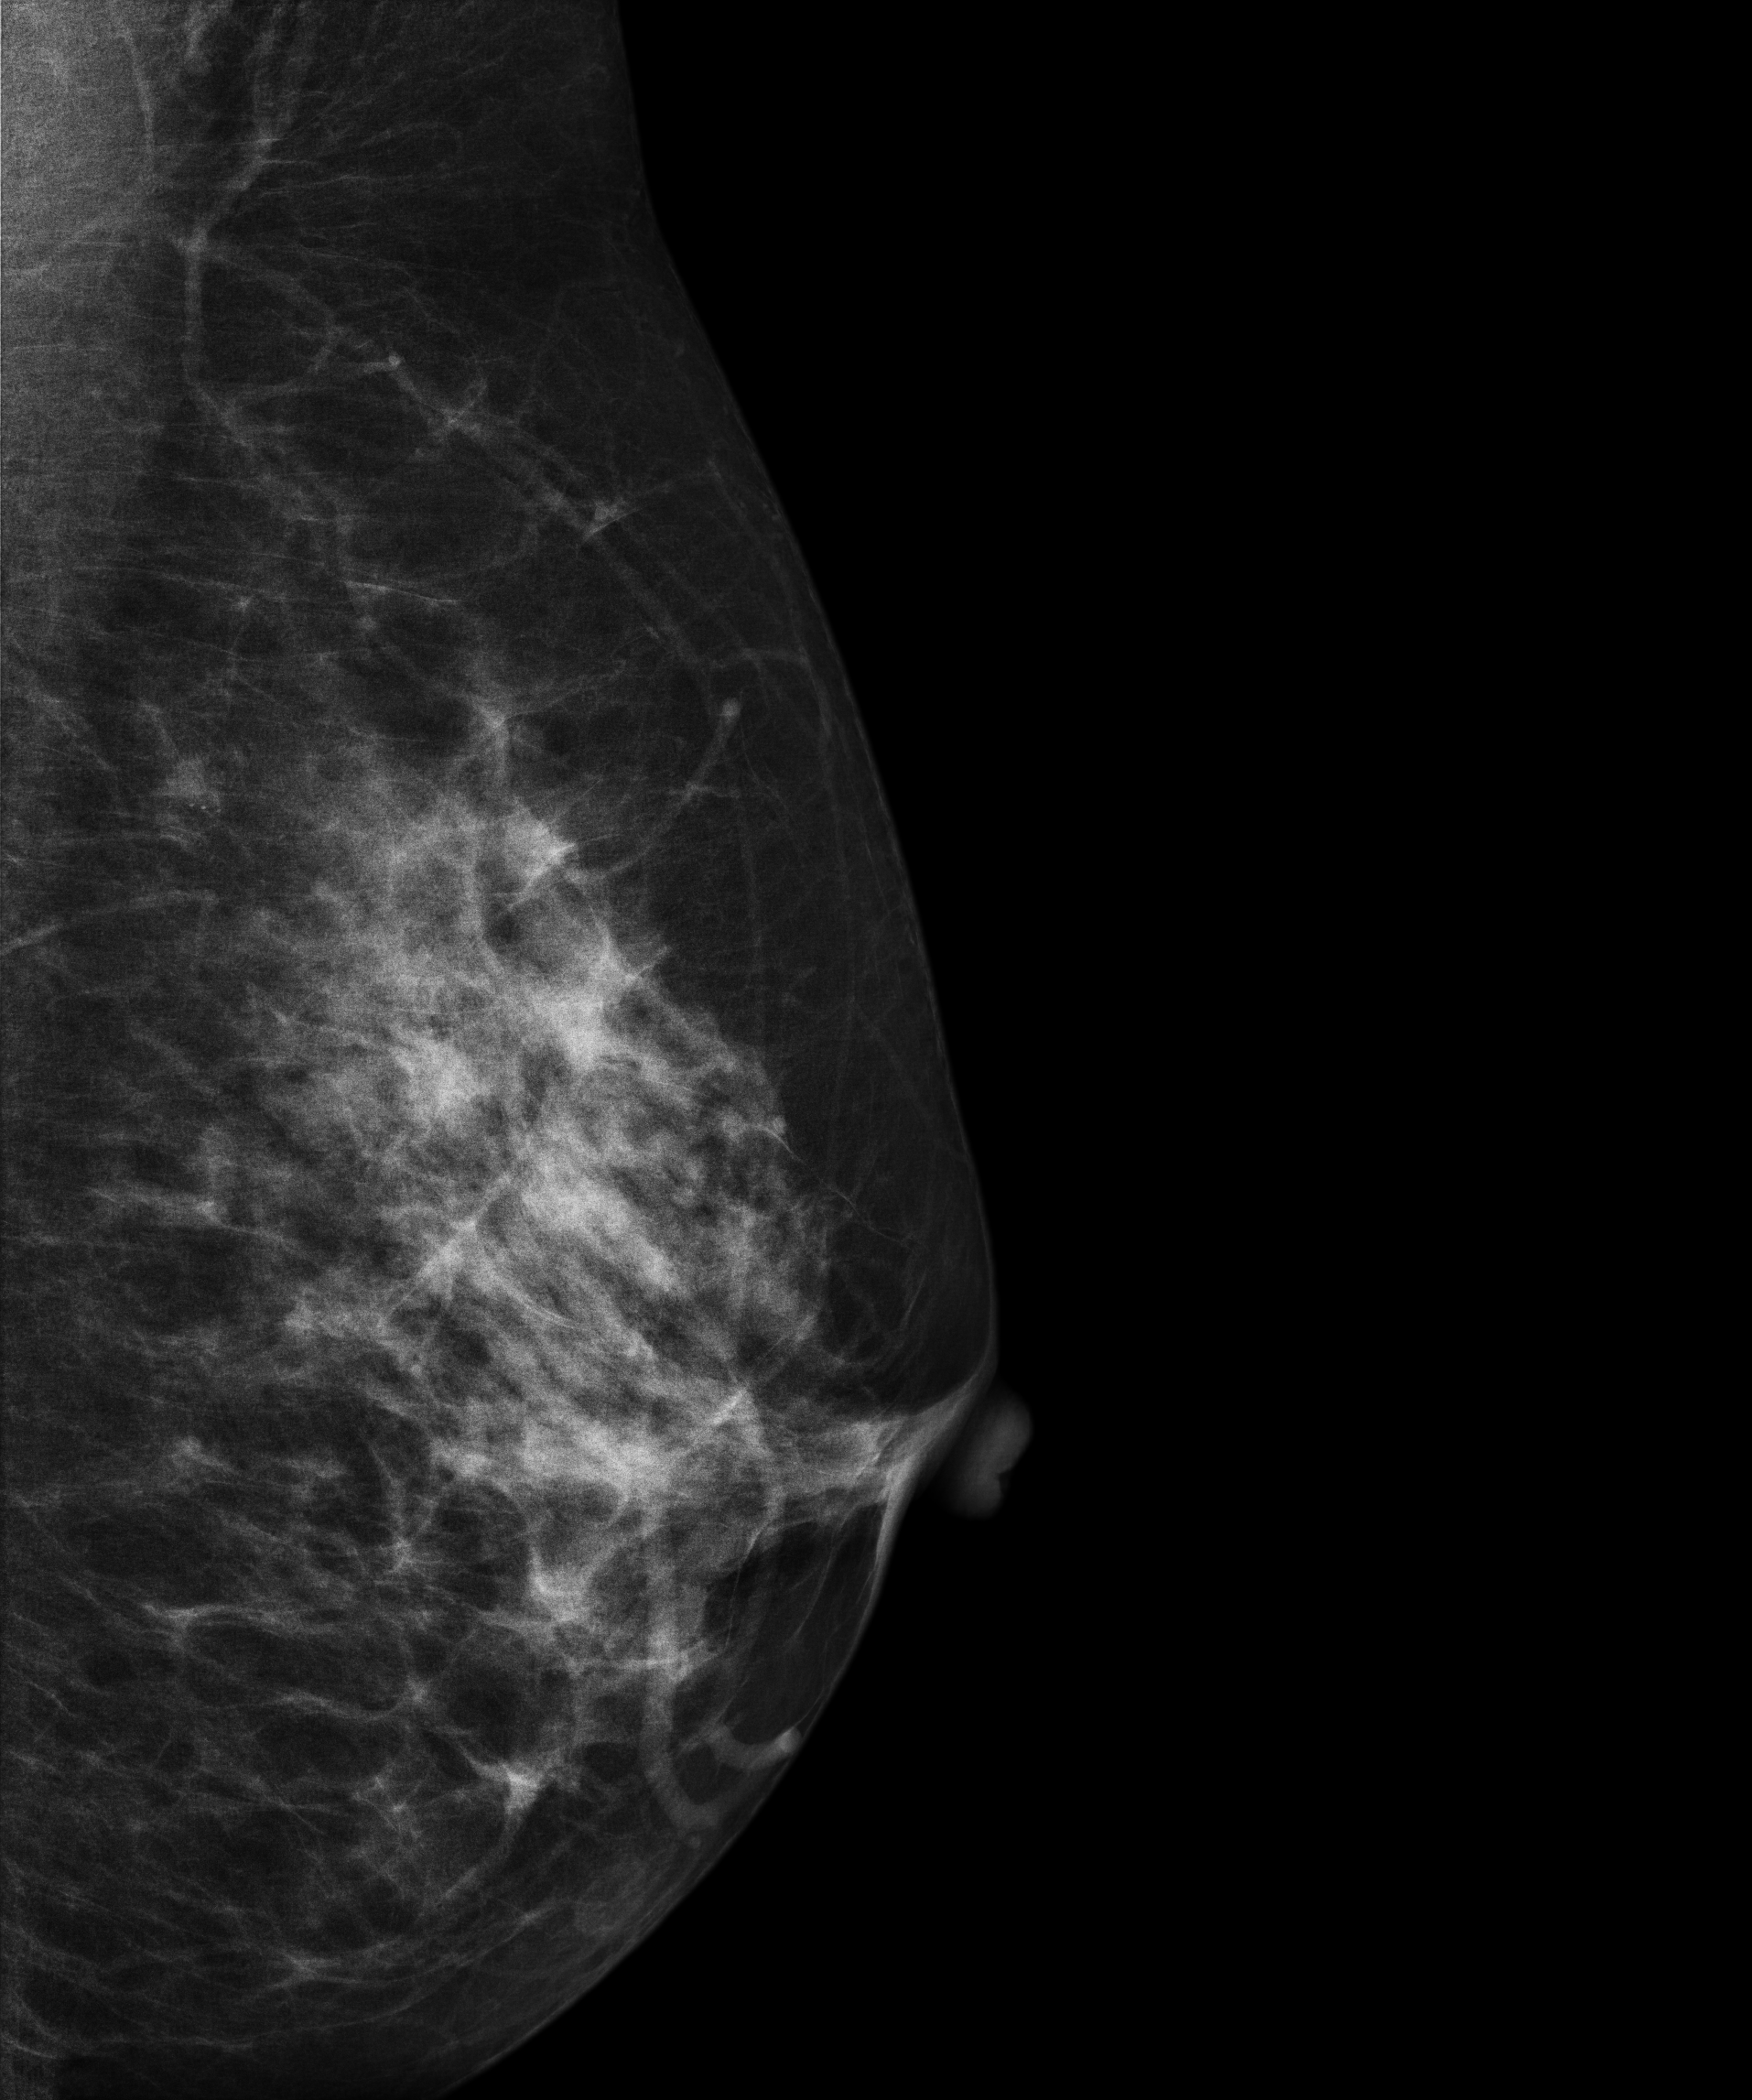
Left-breast mammogram, medio-lateral oblique. 55 y/o patient.
This breast has a mass, biopsy-proven malignant.